Mammogram, right breast, cranio-caudal view. 65-year-old patient.
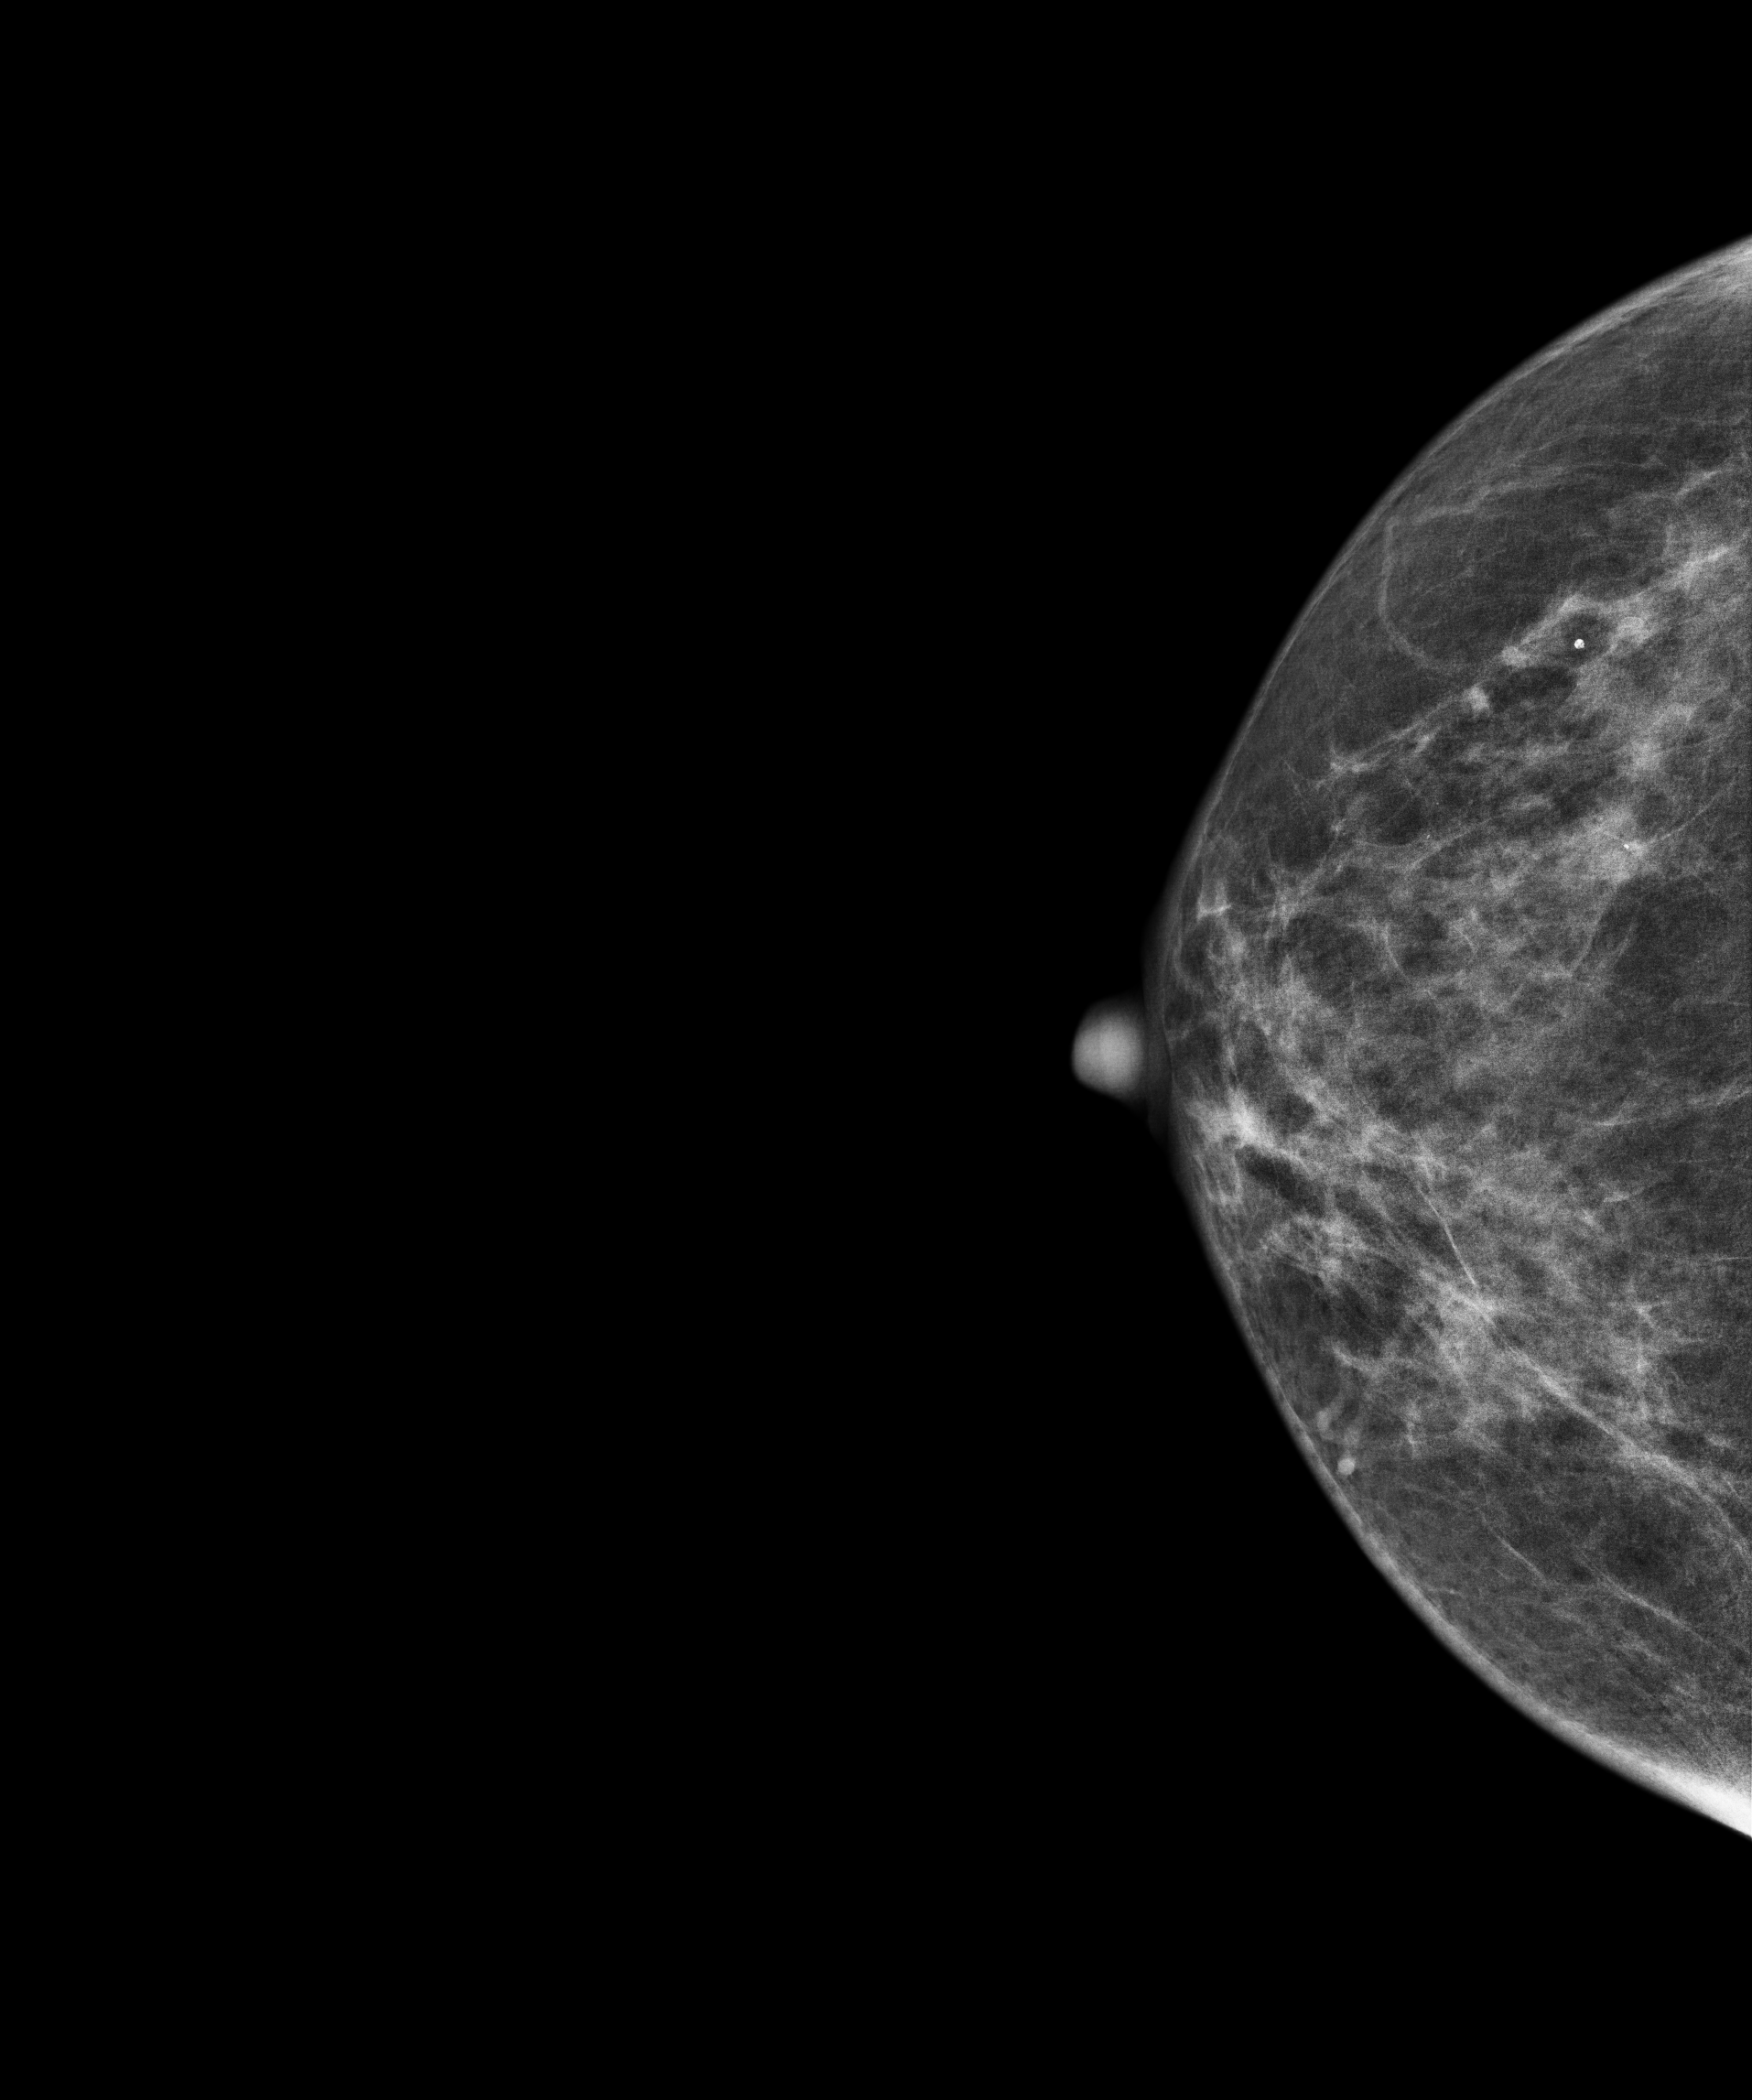
Contralateral breast — no documented abnormality on this side.